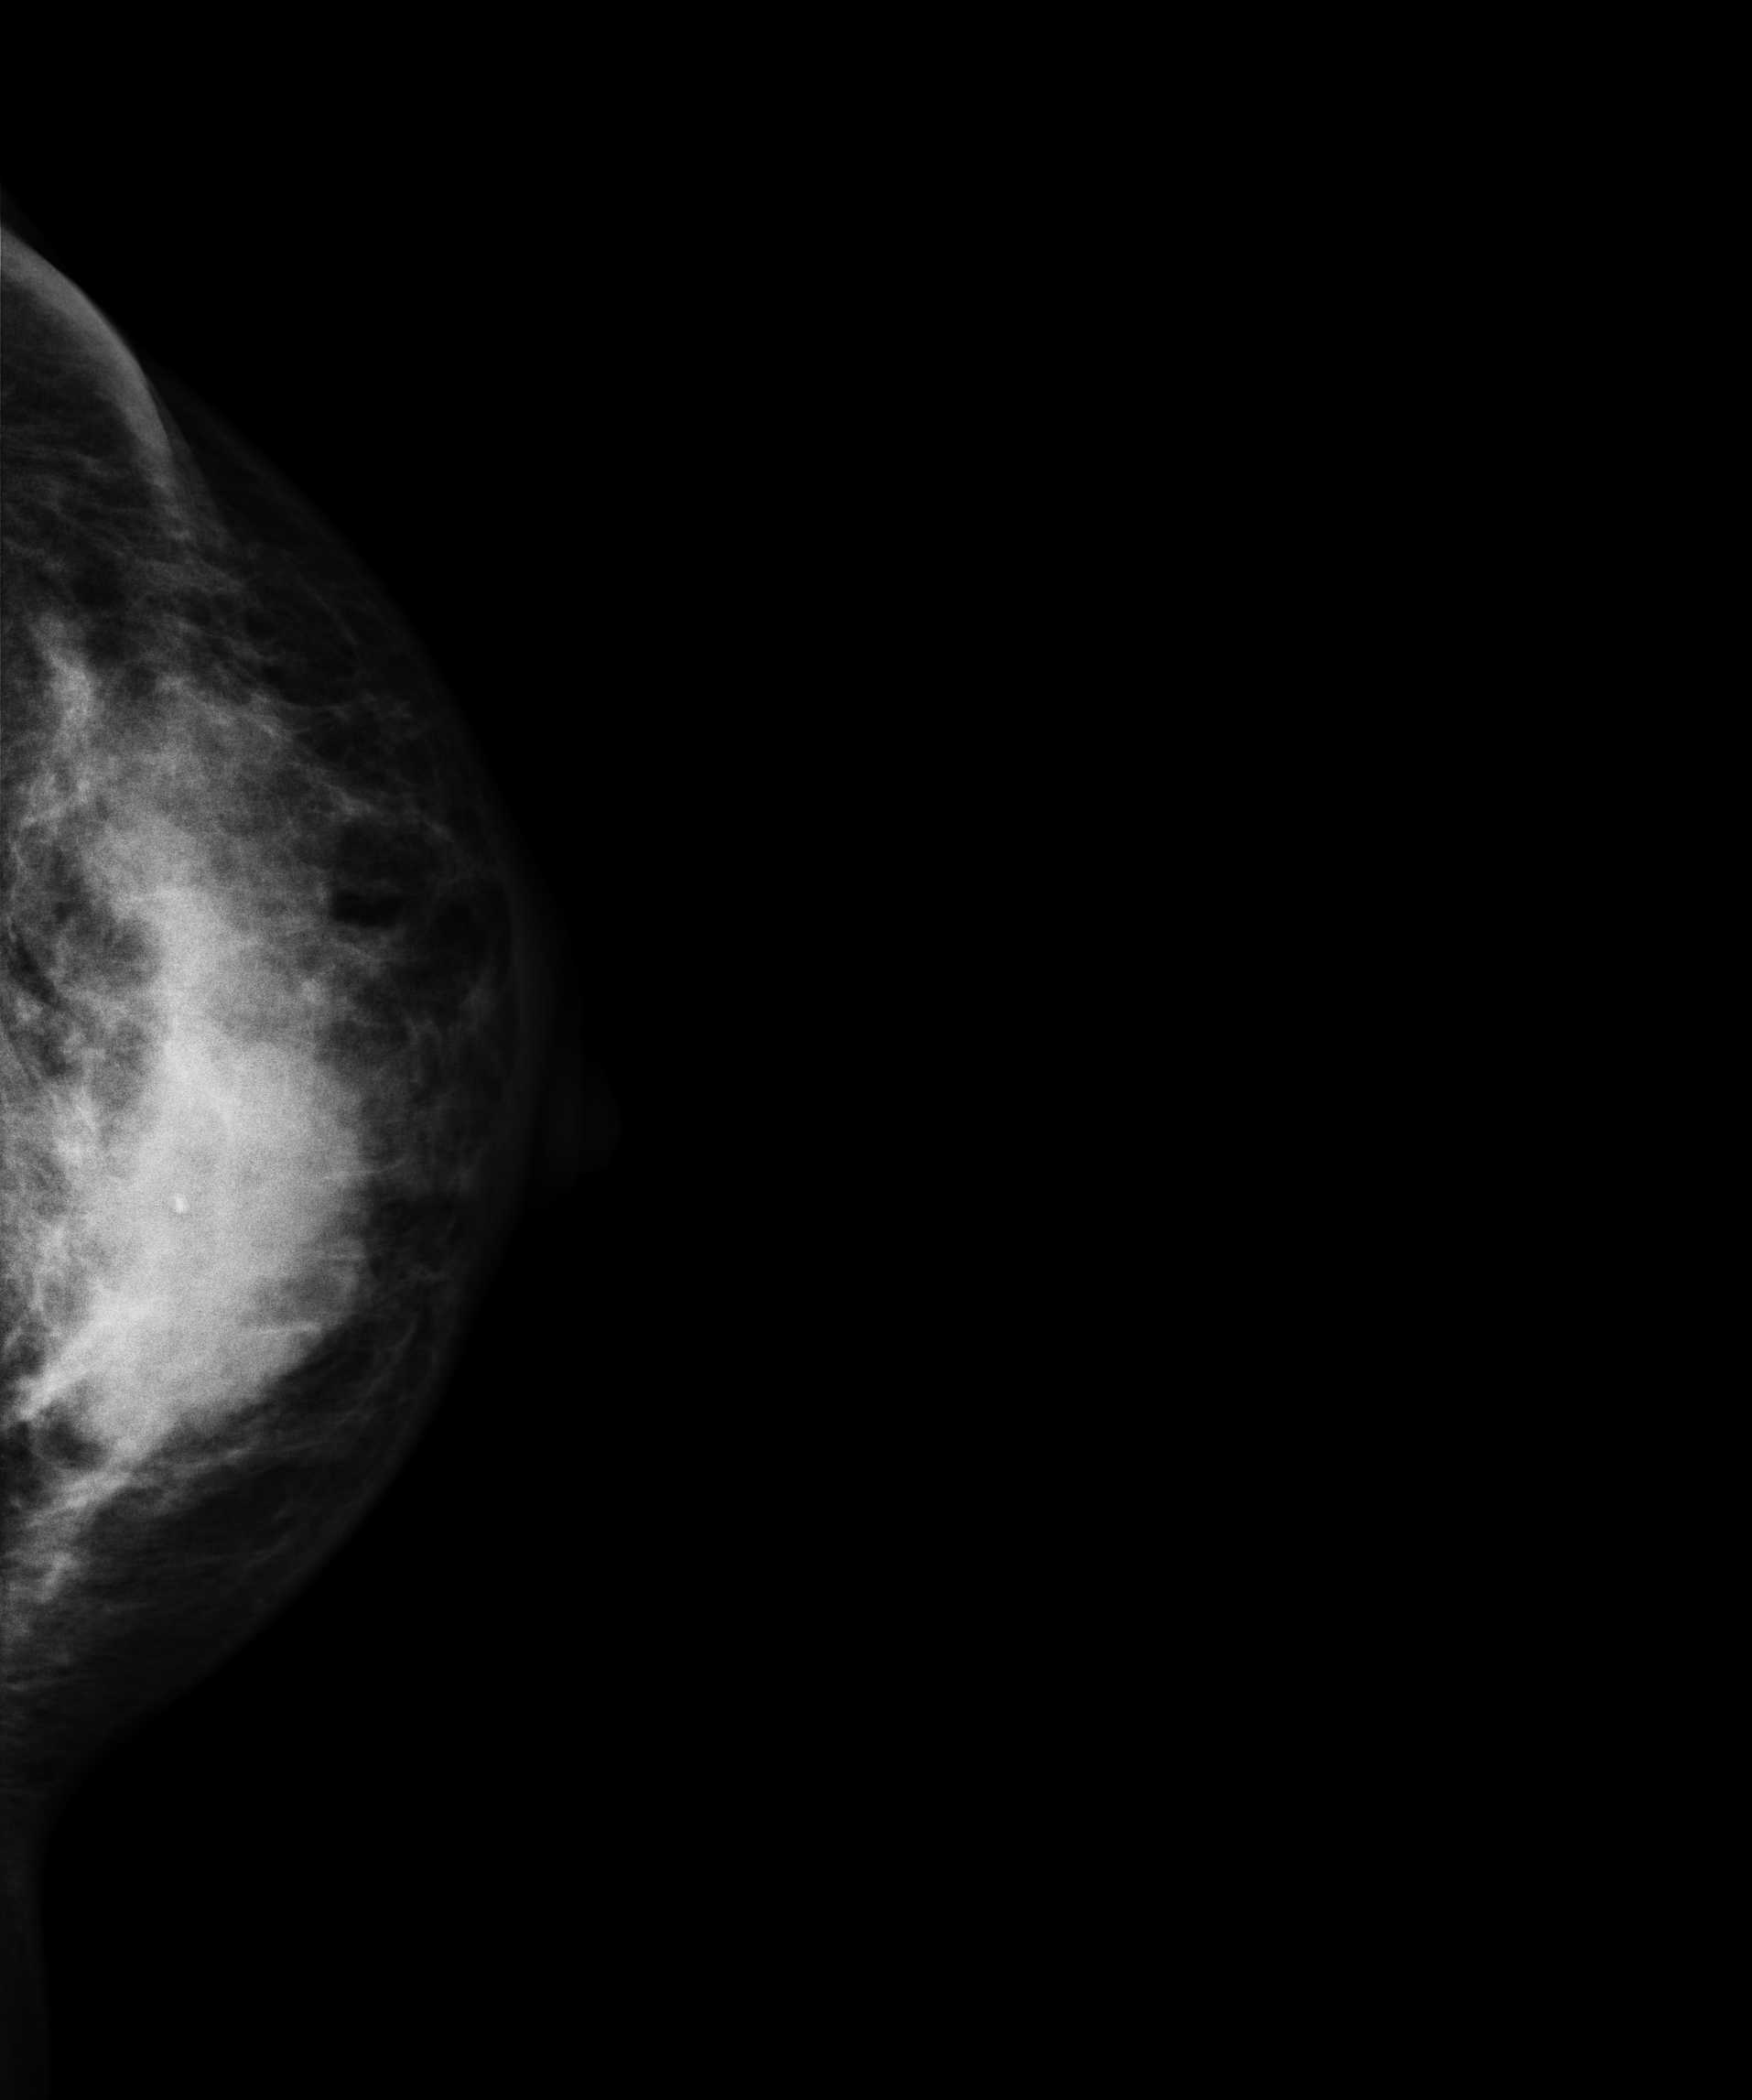
Digital mammography. Left breast, CC projection. 46-year-old patient.
This breast has a mass, histologically confirmed malignant. Molecular subtype: luminal B.